Mammogram — left CC. Patient age 38.
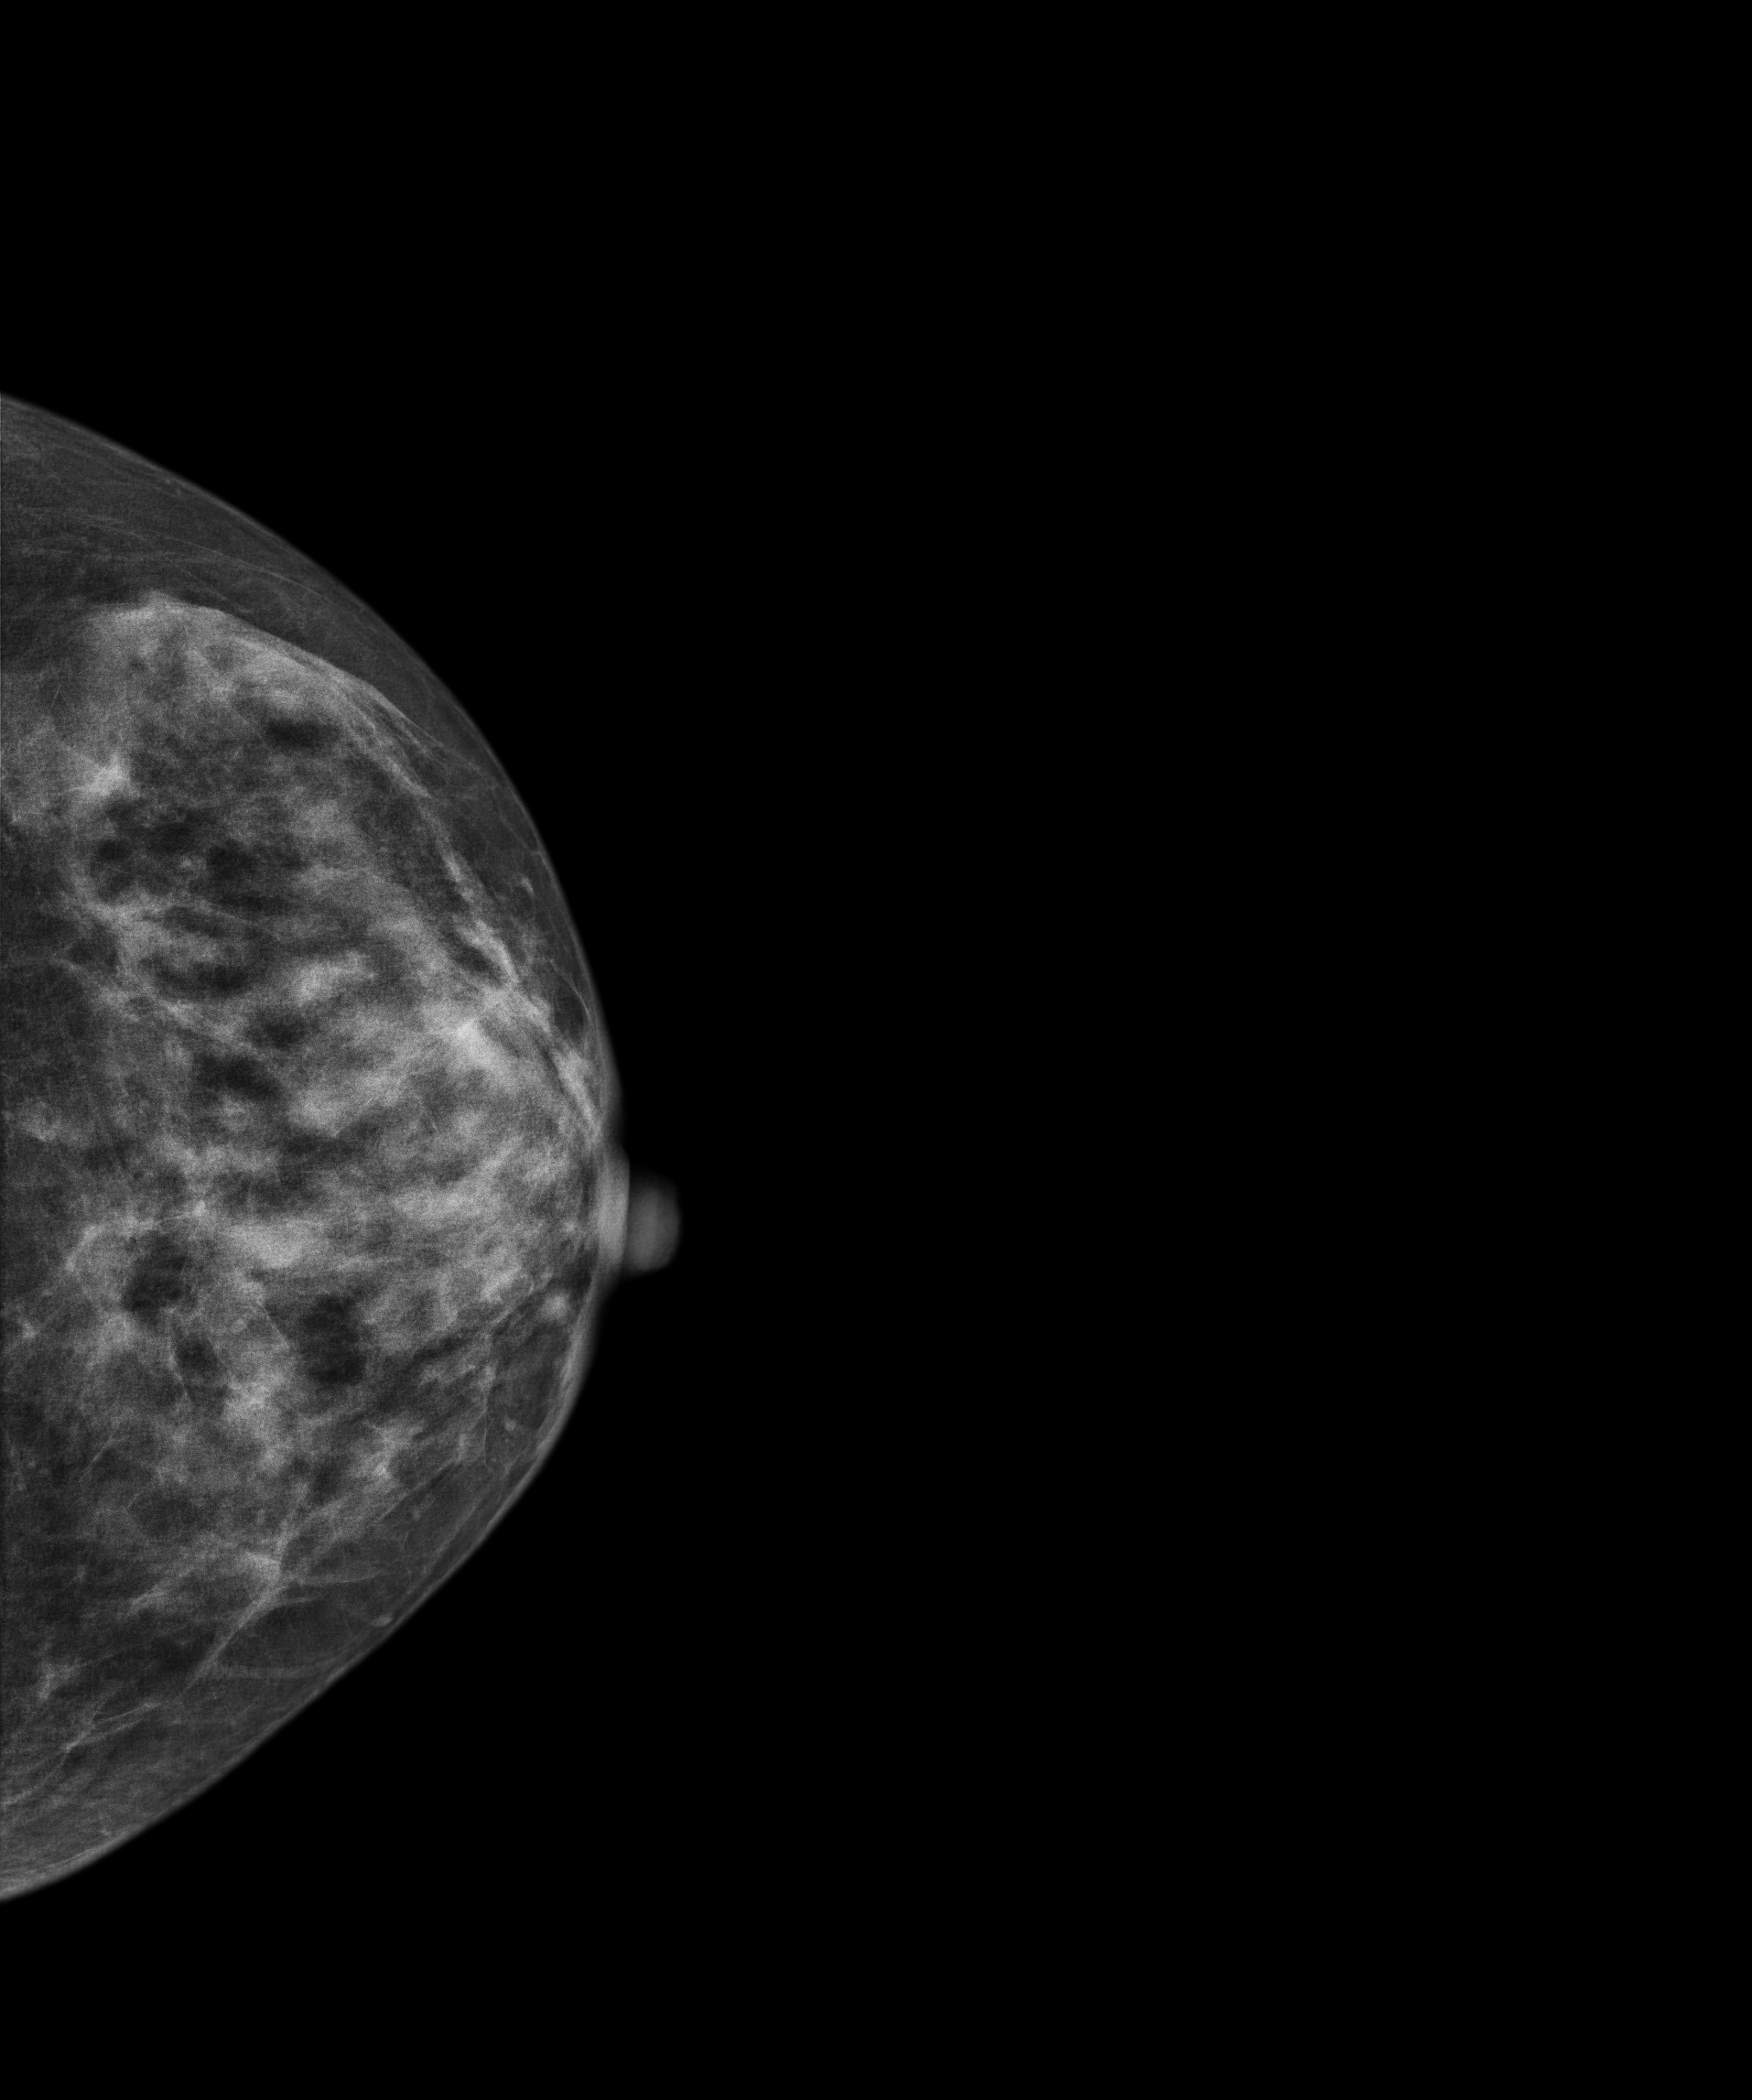
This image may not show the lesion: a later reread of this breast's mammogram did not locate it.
This breast has a mass, biopsy-confirmed malignant.